Mammogram, left breast, MLO view. Patient age 39.
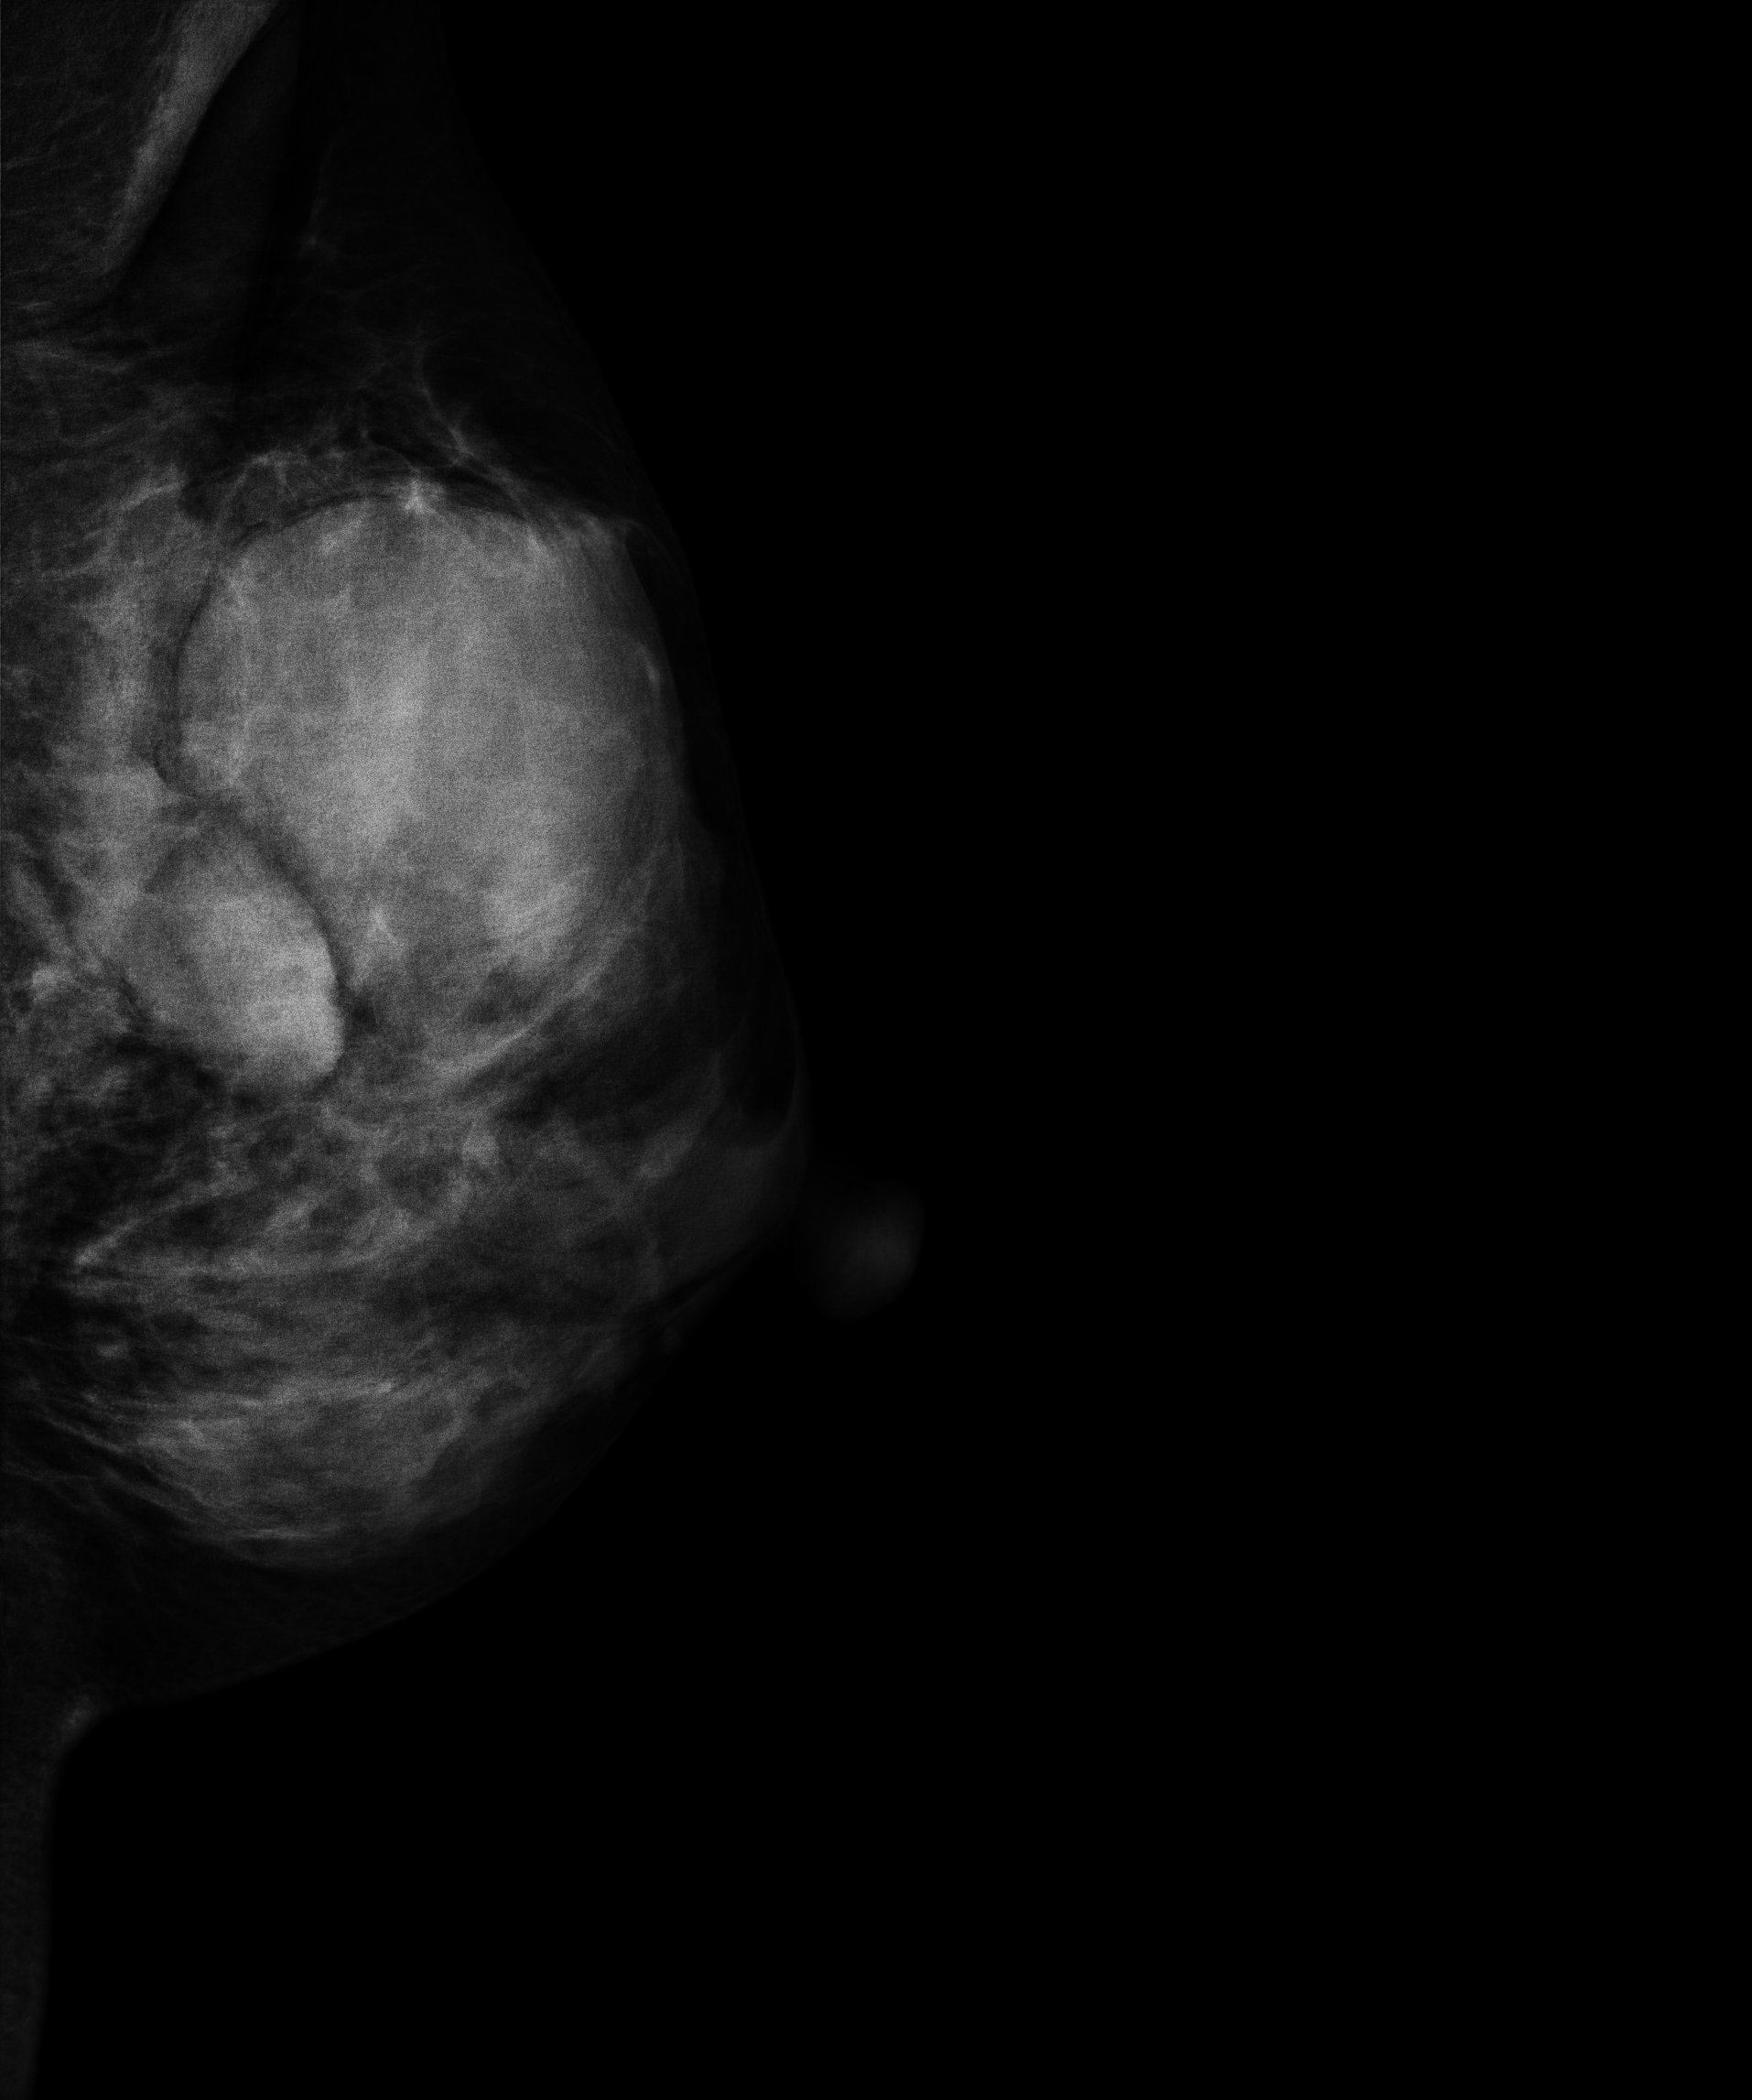
This breast has a mass, pathology-confirmed benign.